Left-breast mammogram, CC. 57 y/o patient.
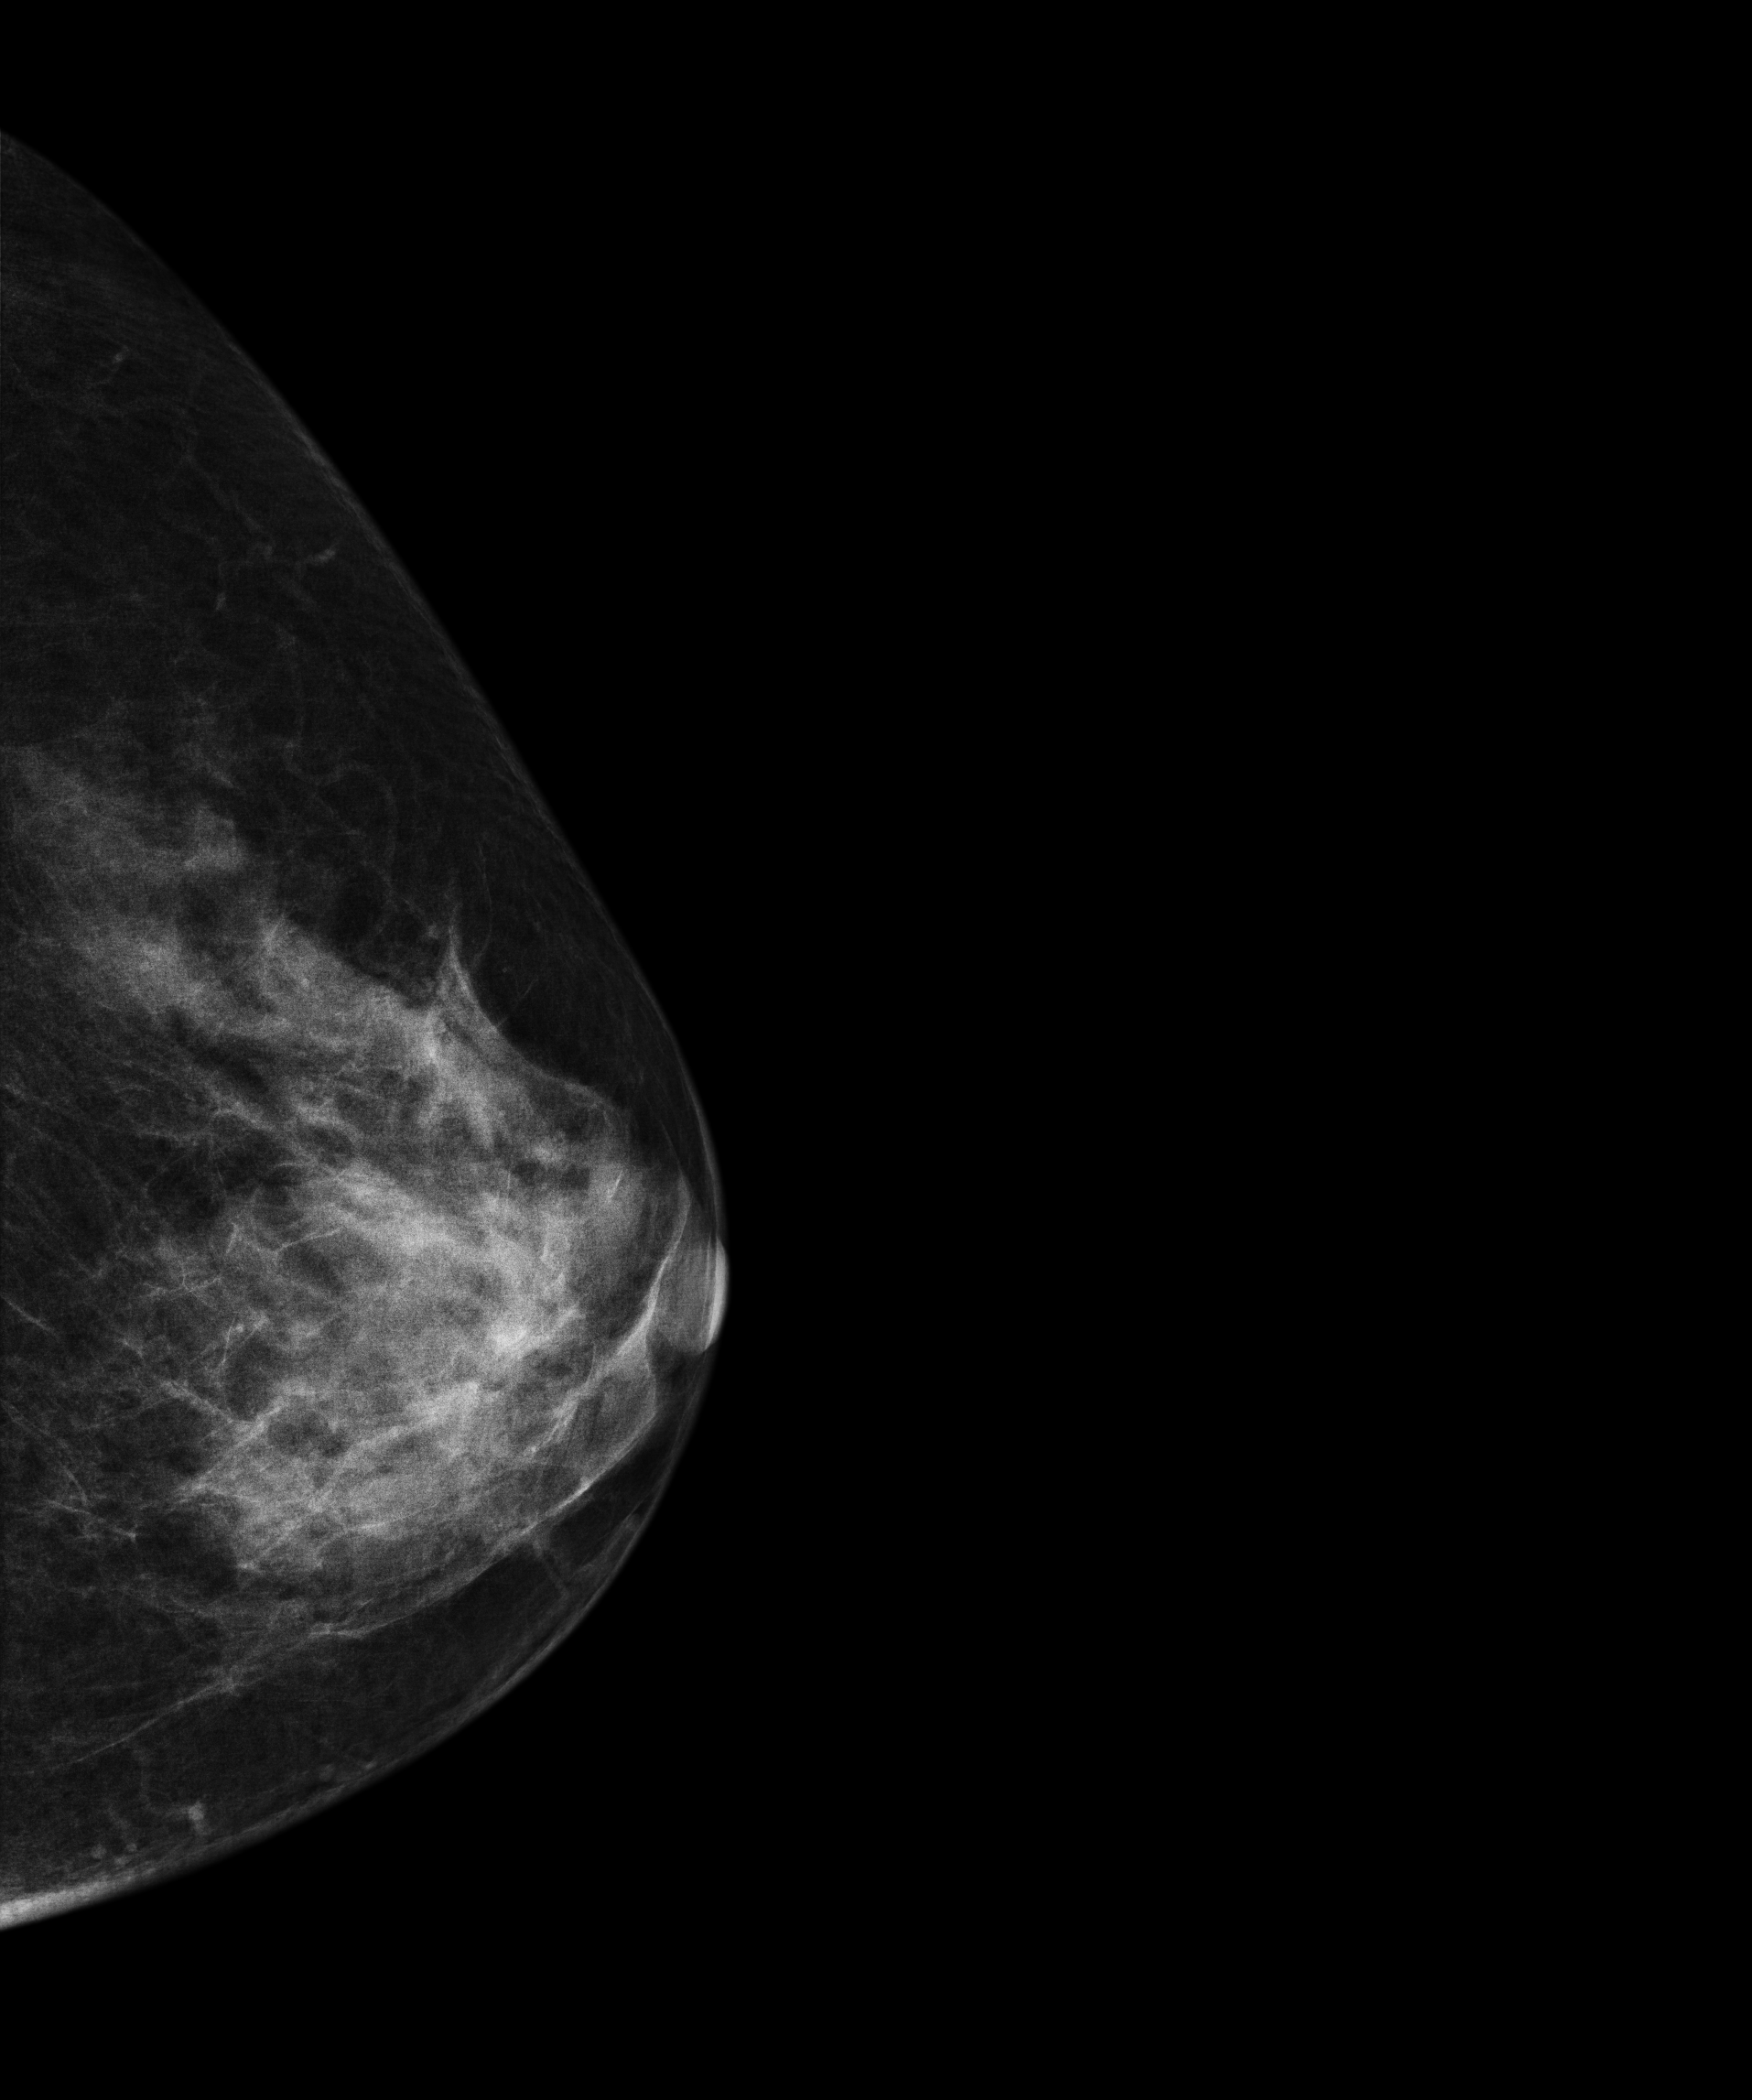
Contralateral breast — no documented abnormality on this side.